Digital mammography. Right breast, medio-lateral oblique projection. 41 y/o patient.
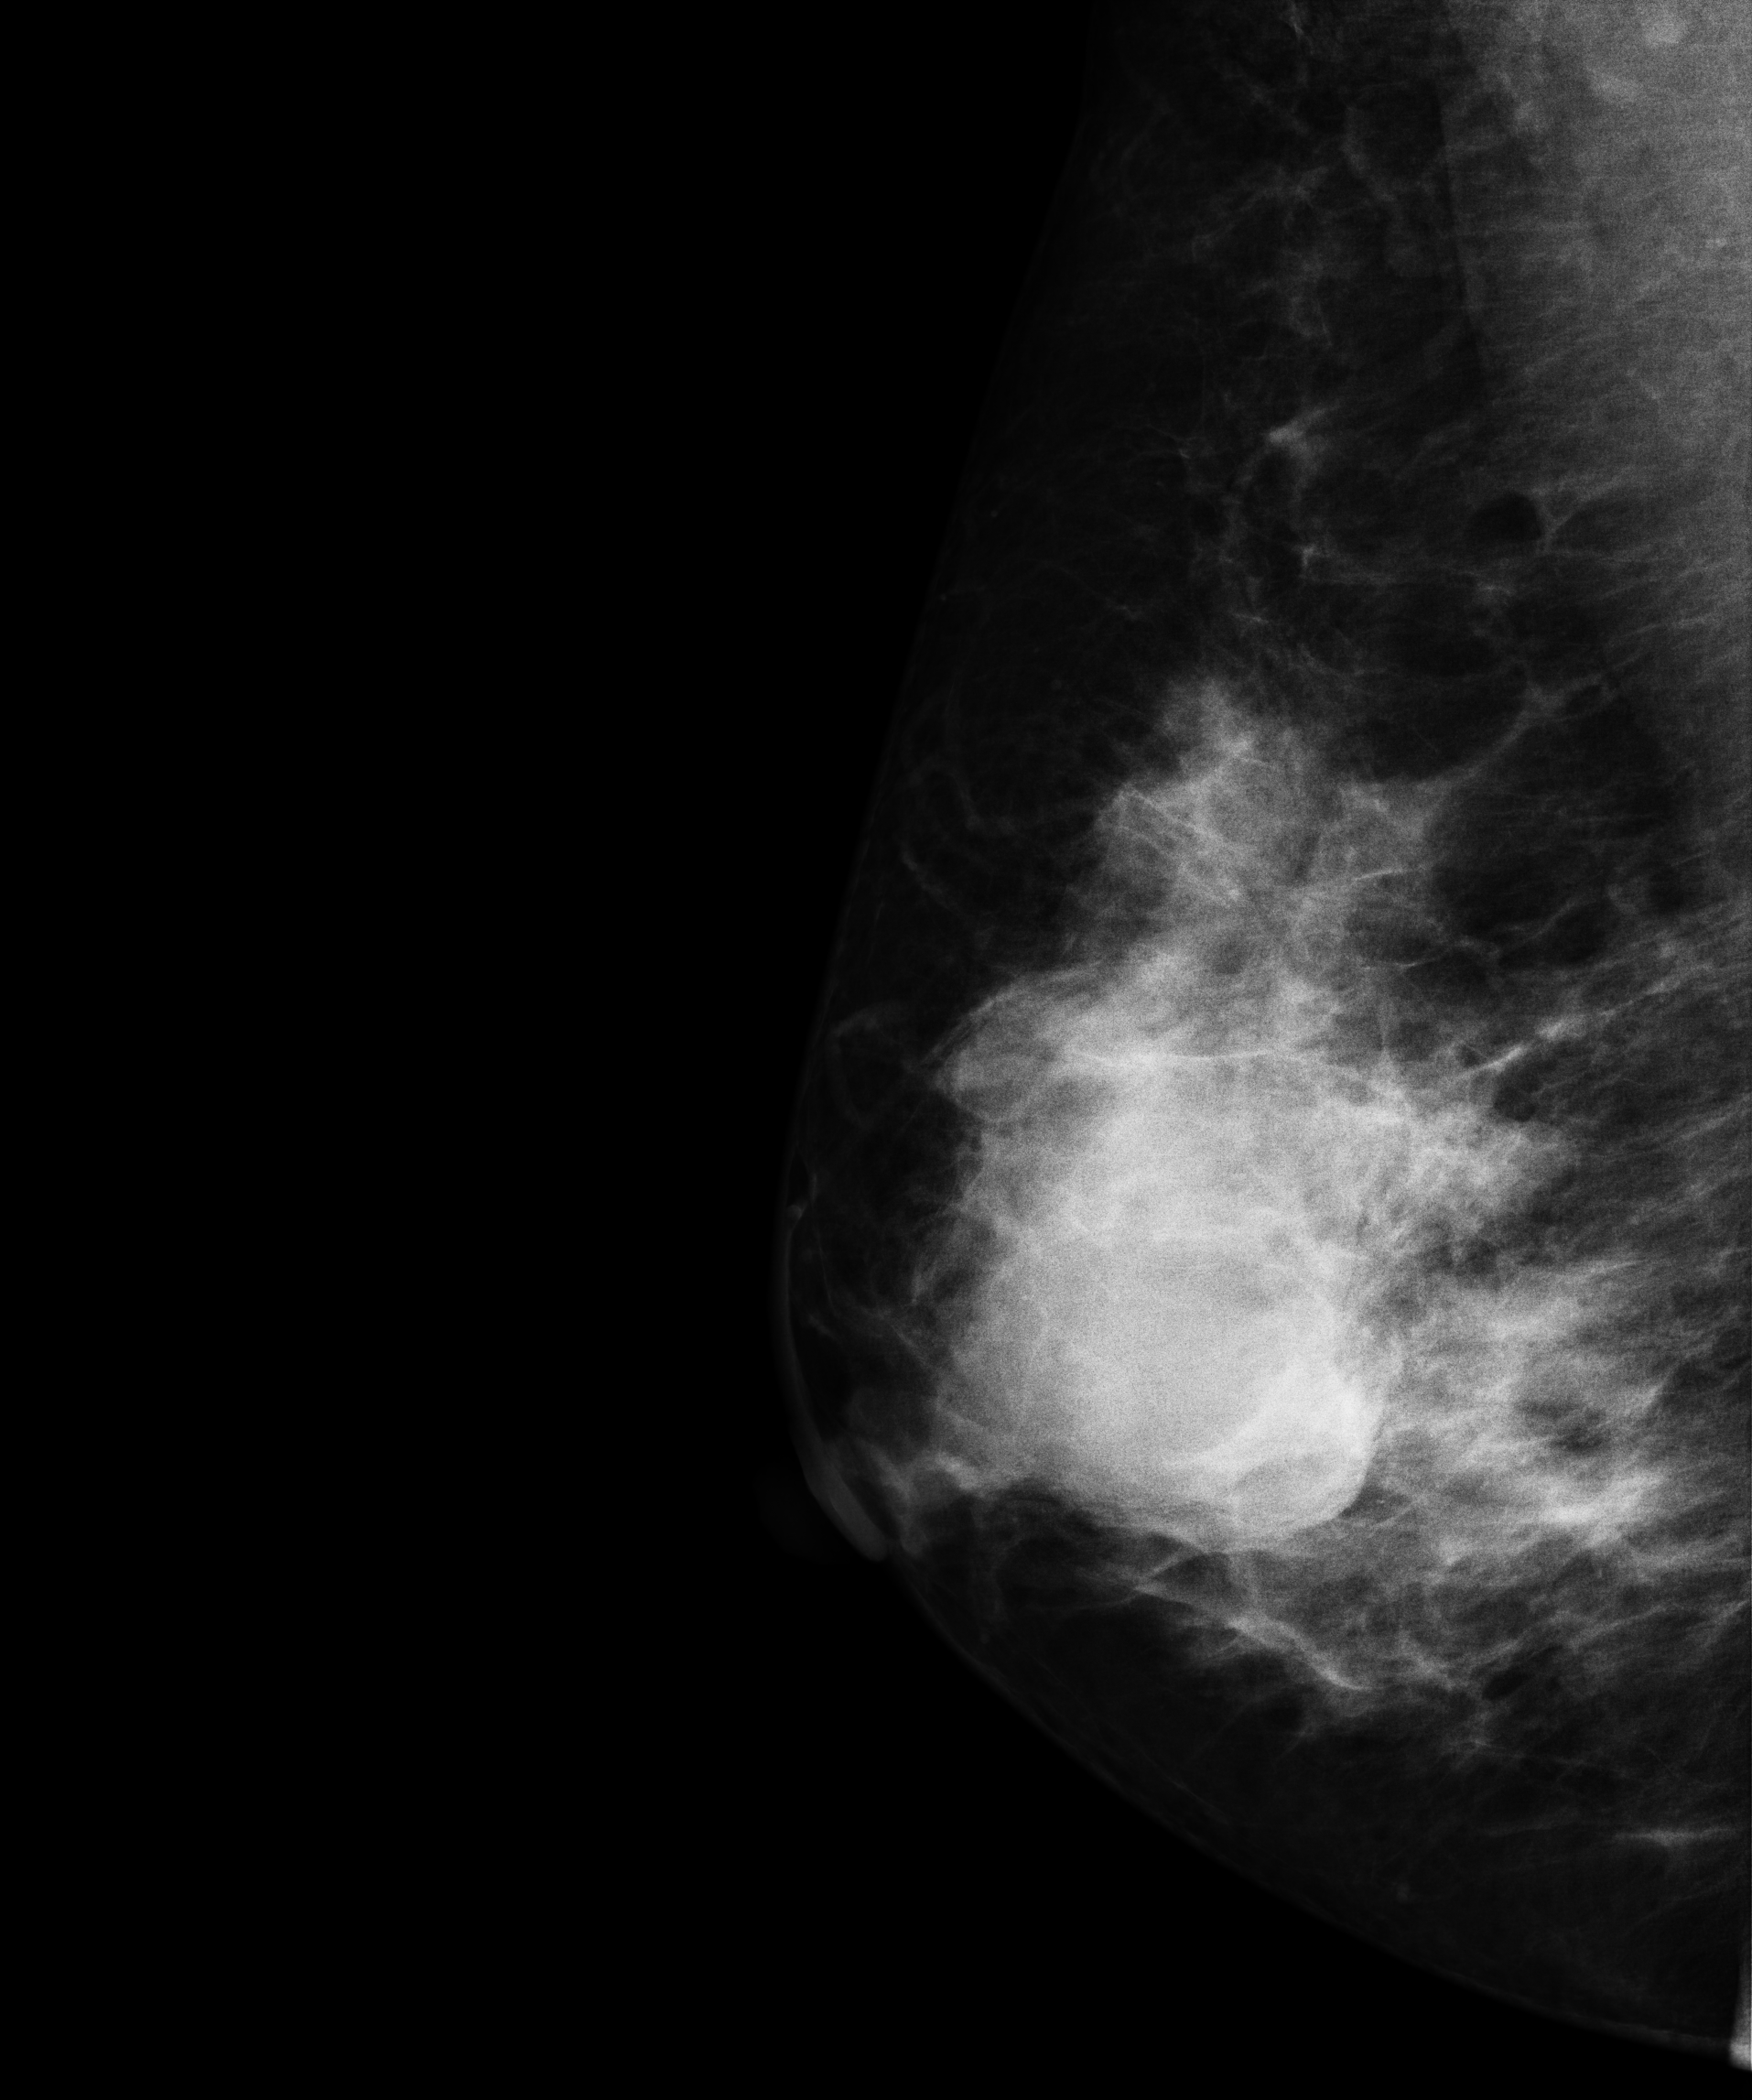
This breast has a mass, pathology-confirmed benign.